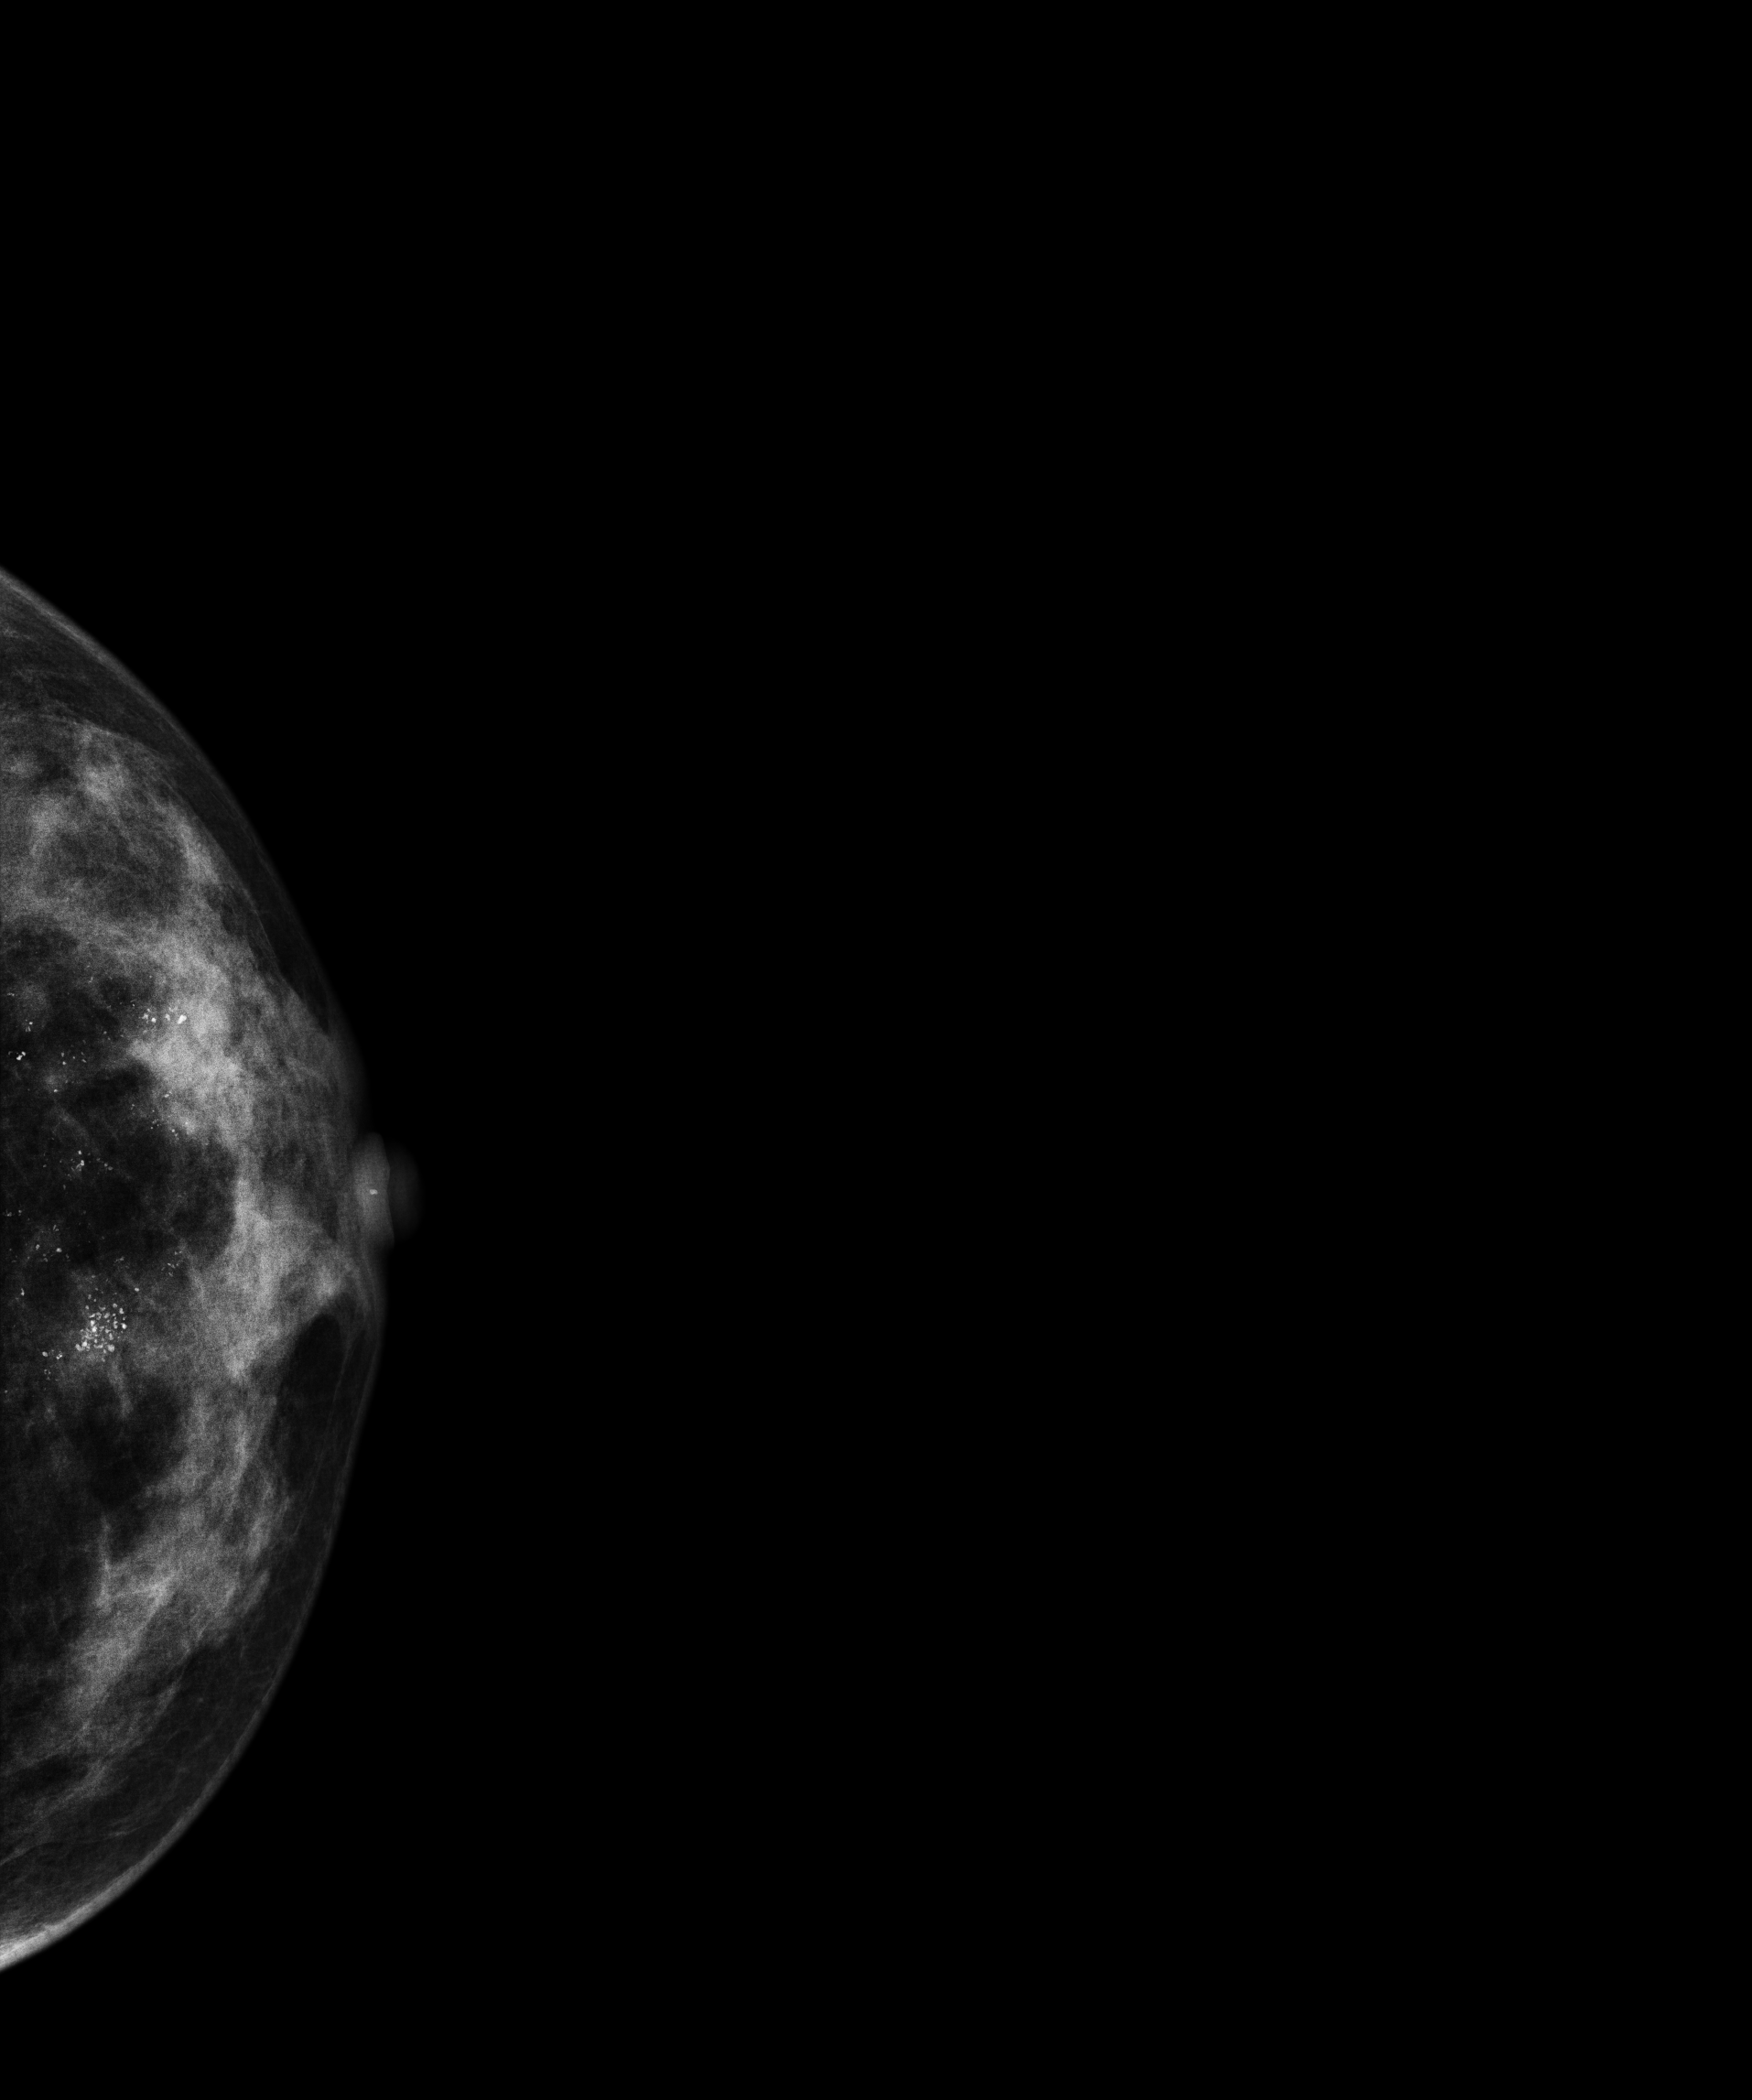
Left-breast mammogram, CC. 41 y/o patient.
This breast has calcifications, biopsy-confirmed malignant. Molecular subtype: HER2-enriched.